Mammogram — right medio-lateral oblique. 58 y/o patient.
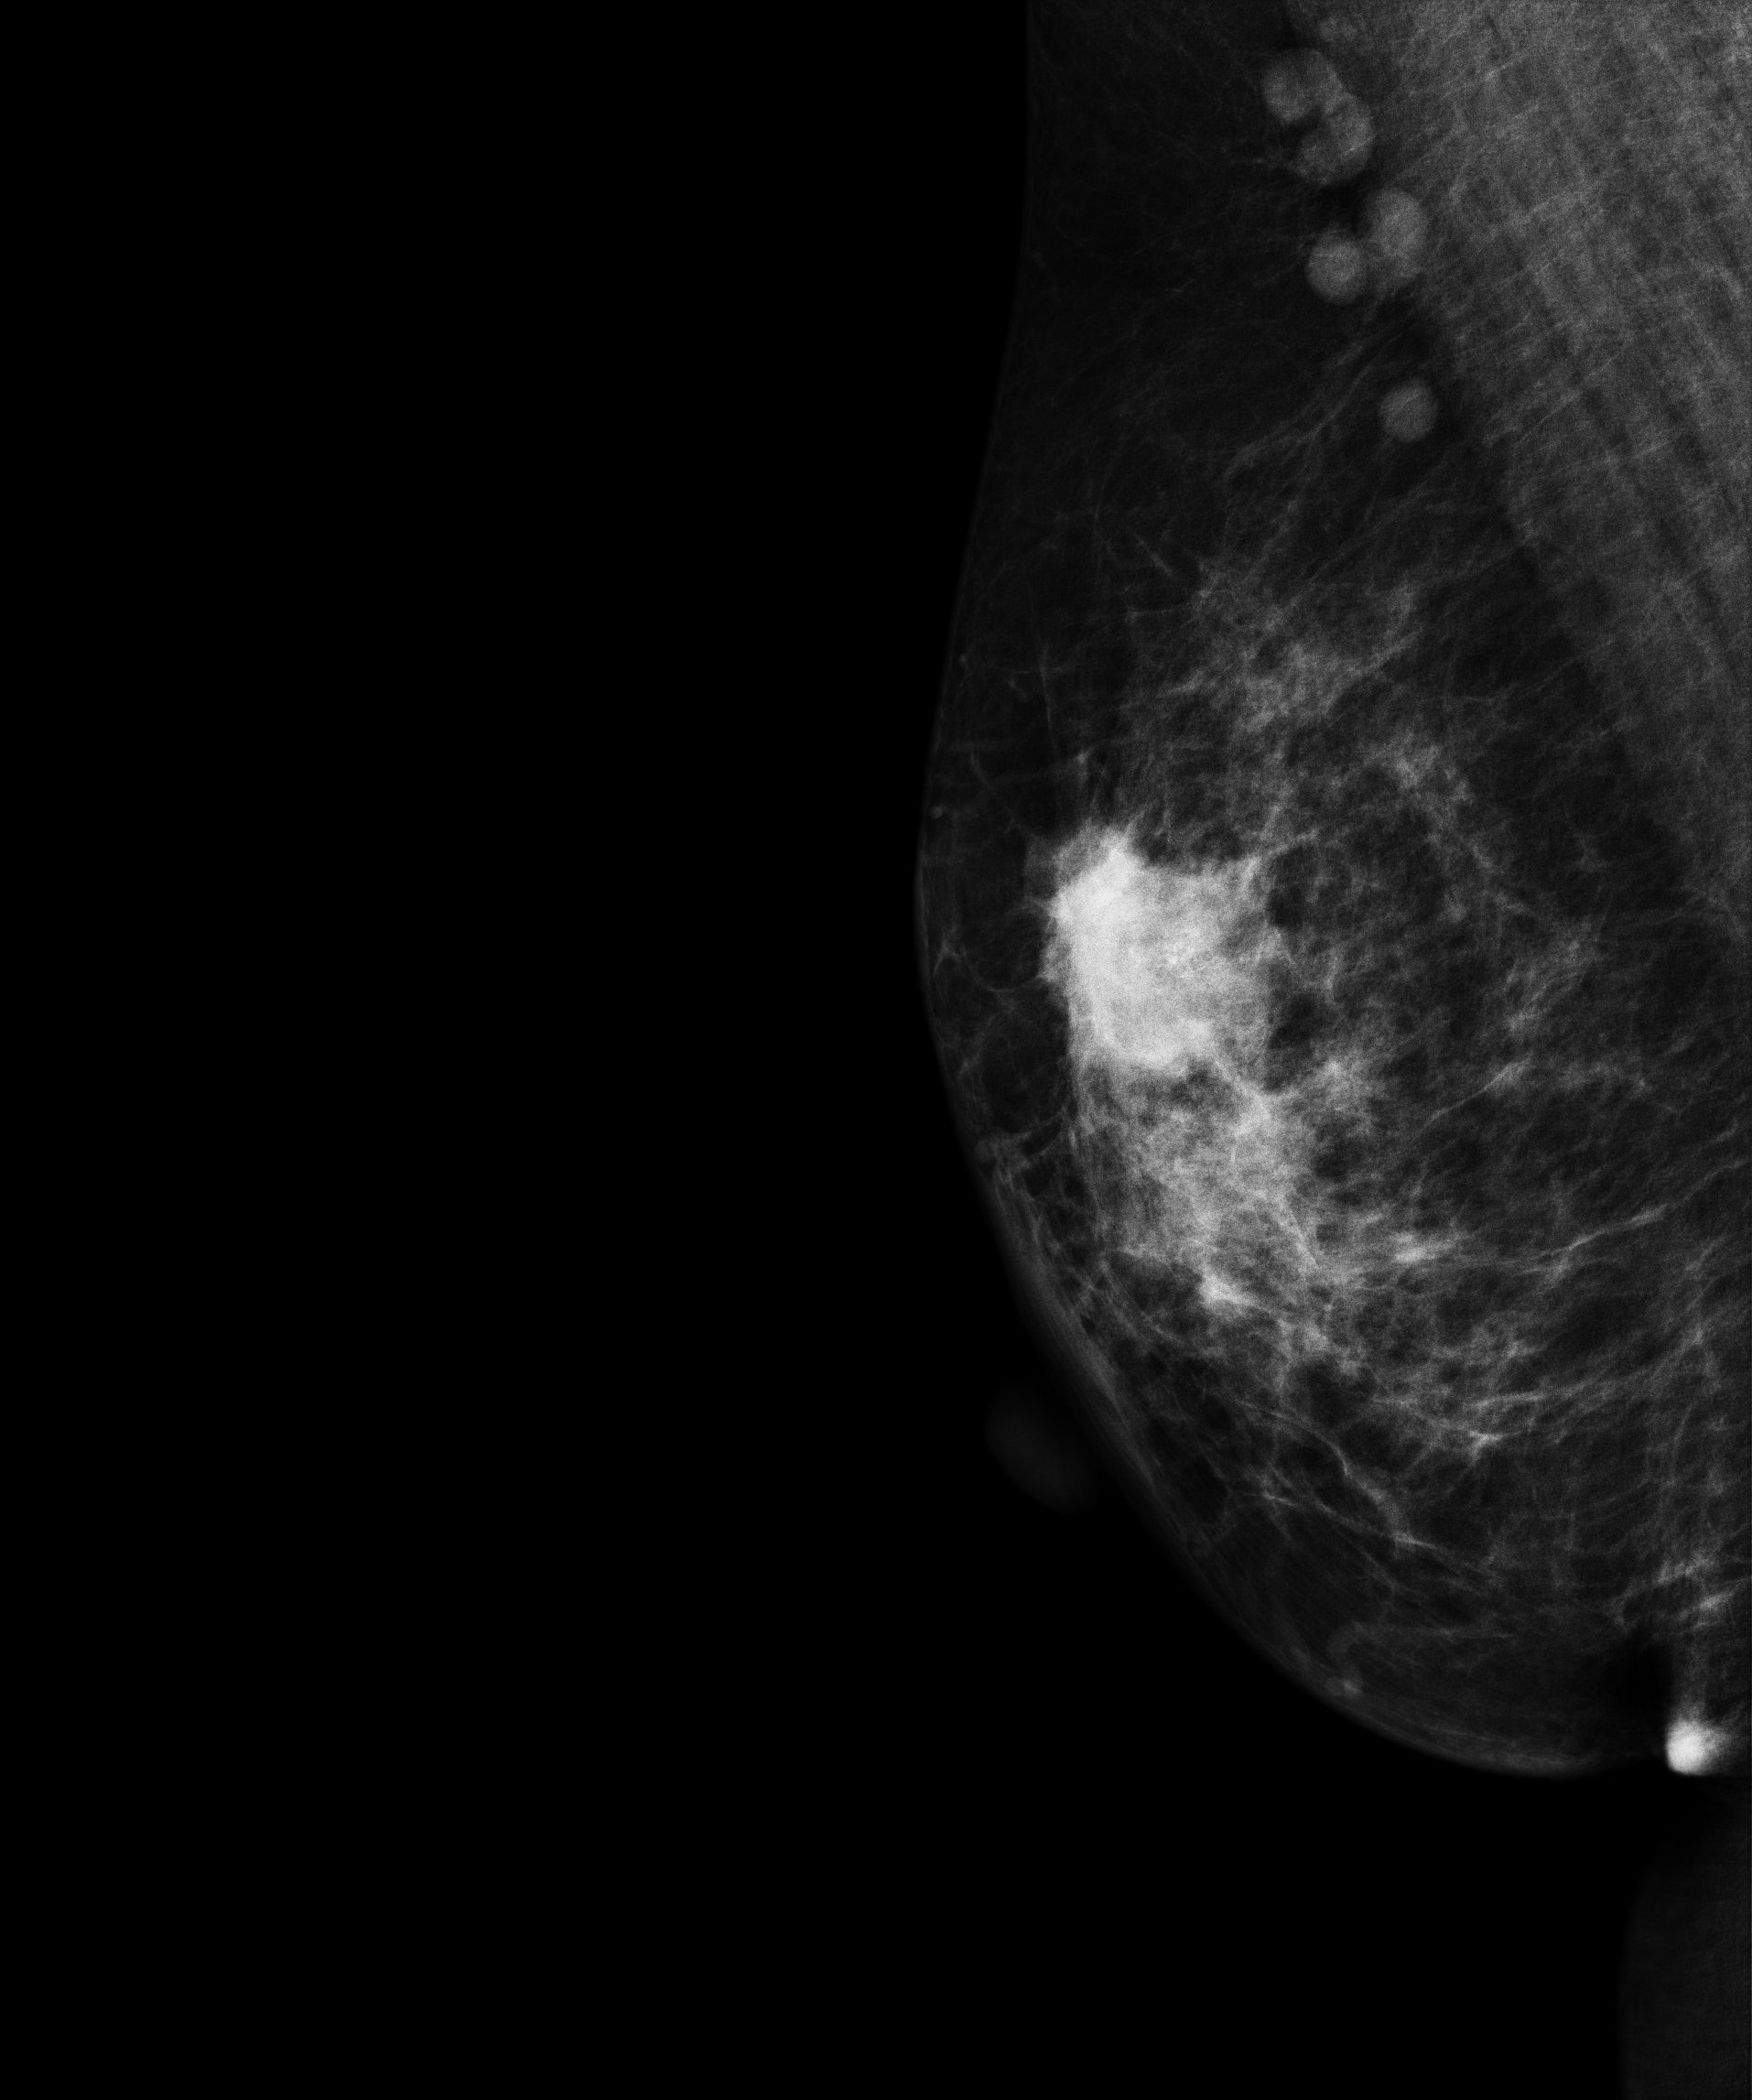
This breast has a mass, biopsy-confirmed malignant. Molecular subtype: luminal B.